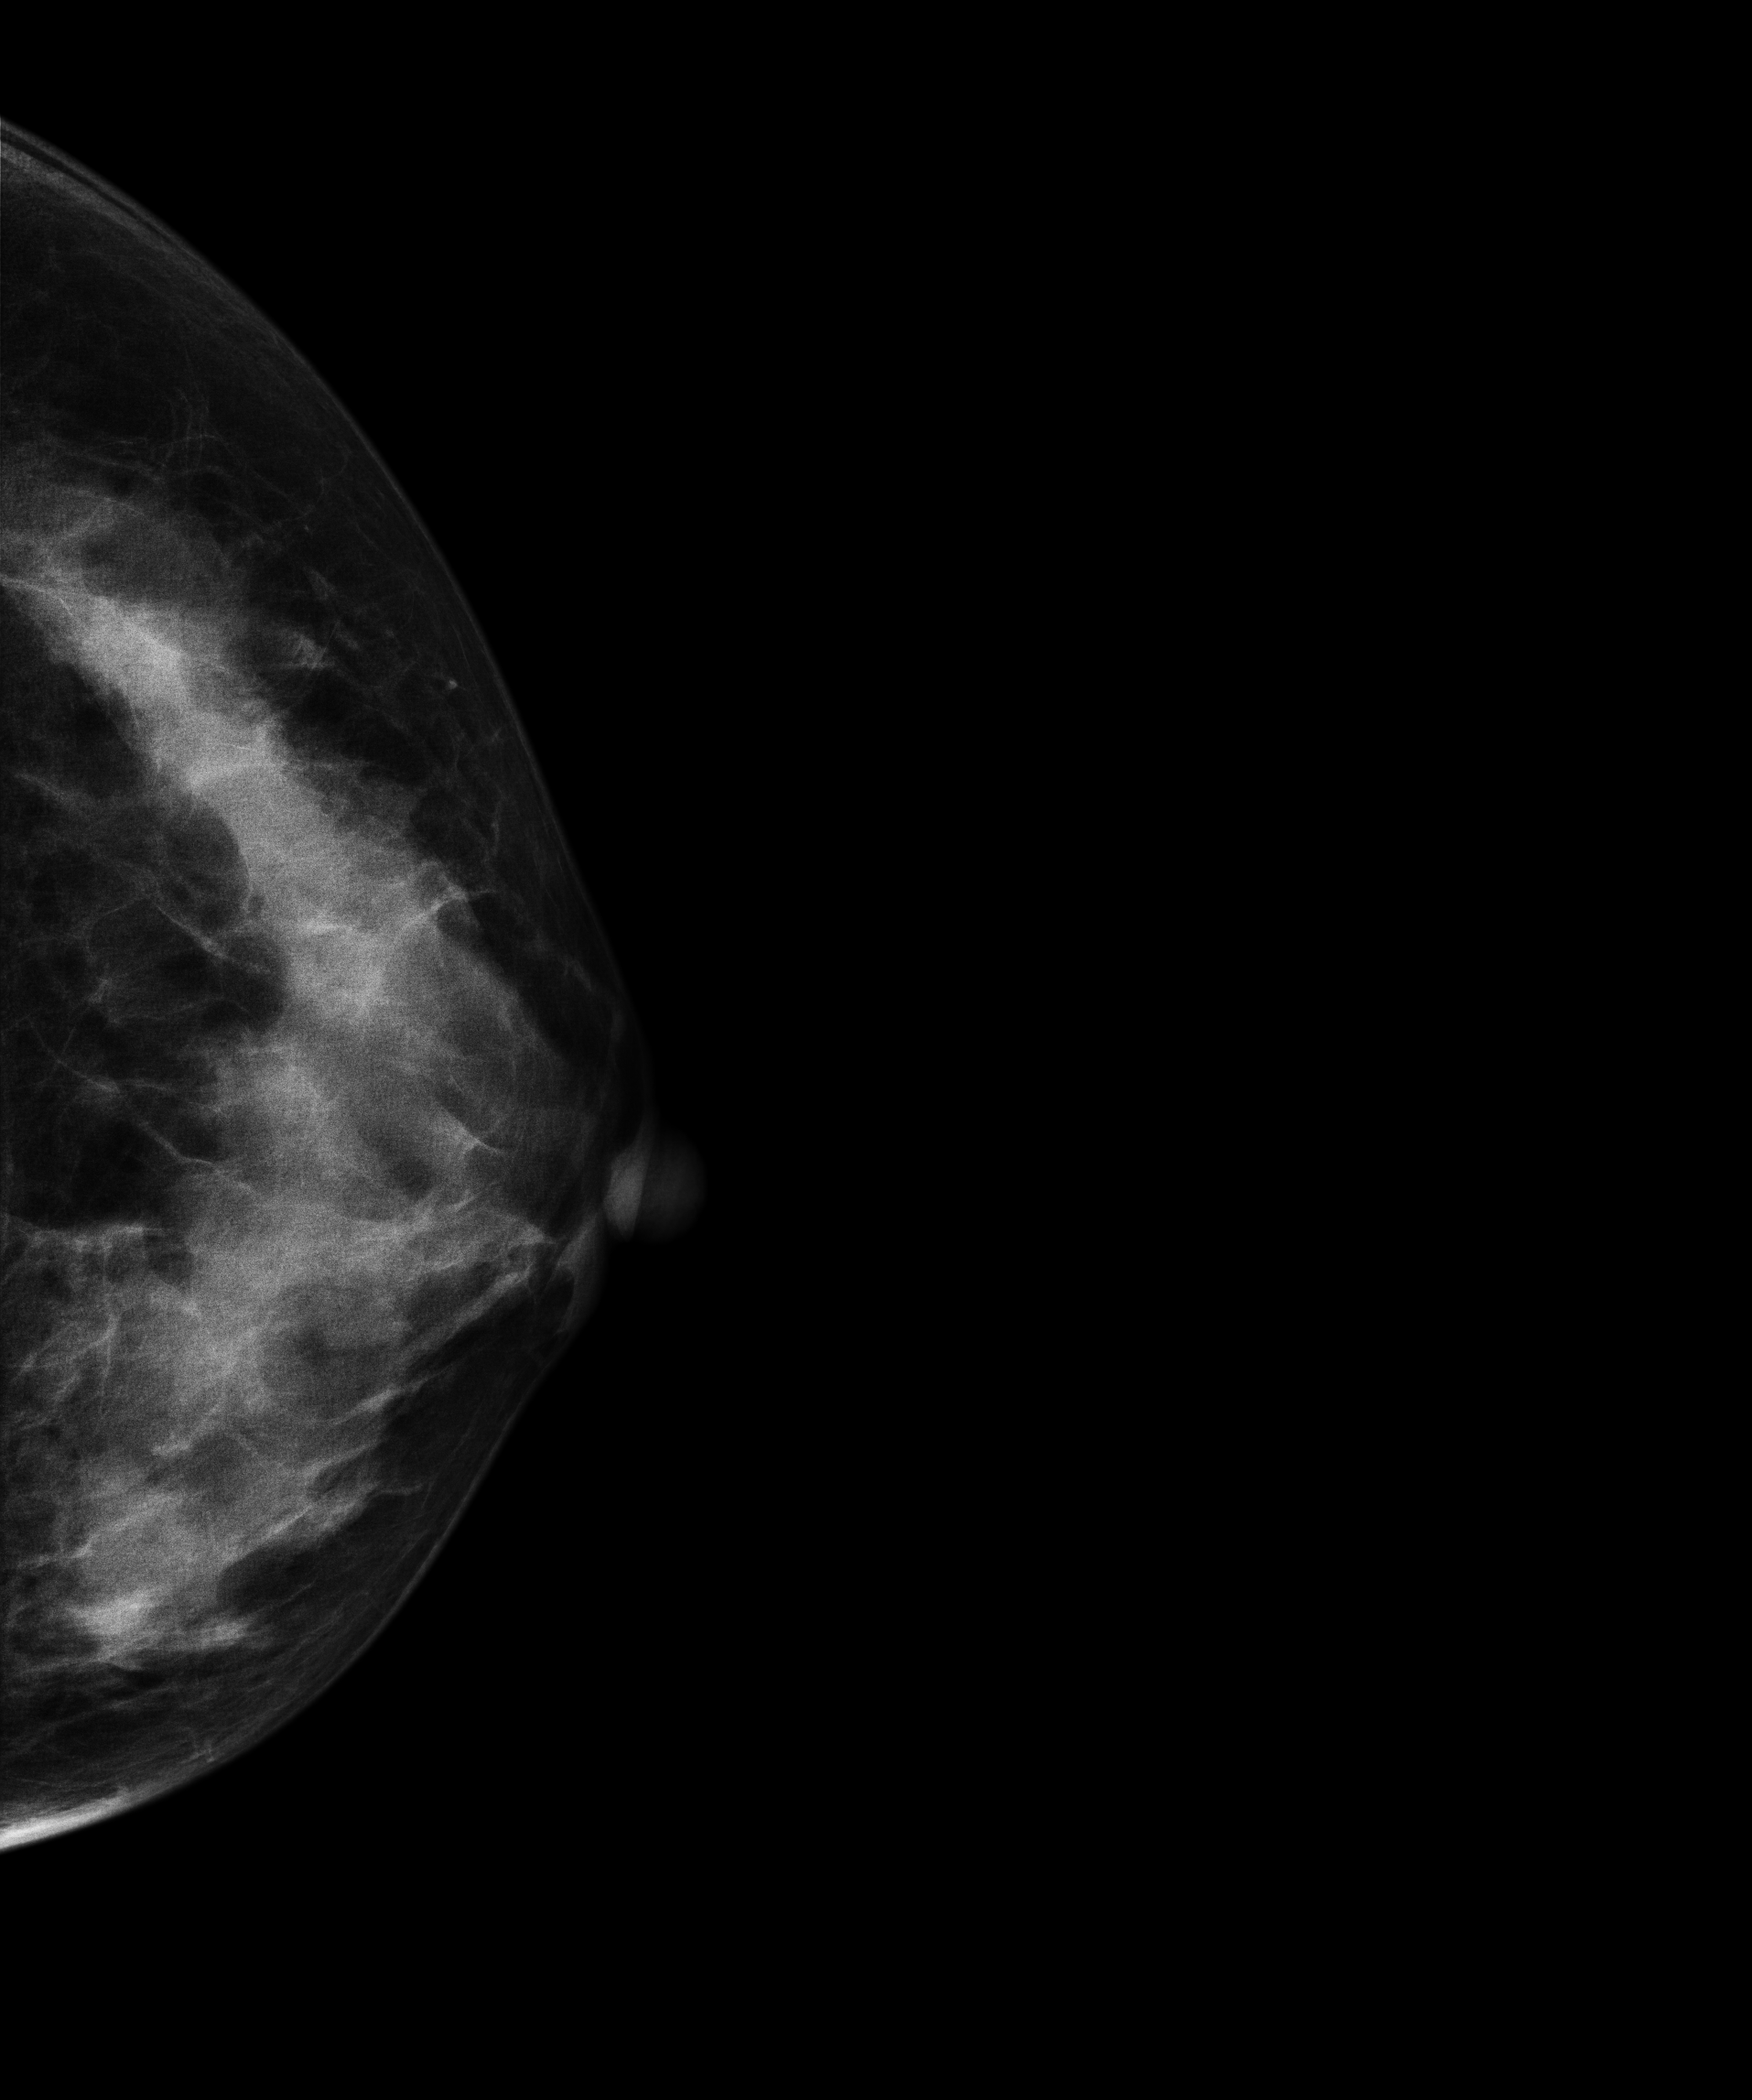
Left-breast mammogram, cranio-caudal. Patient age 48.
Contralateral breast — no documented abnormality on this side.